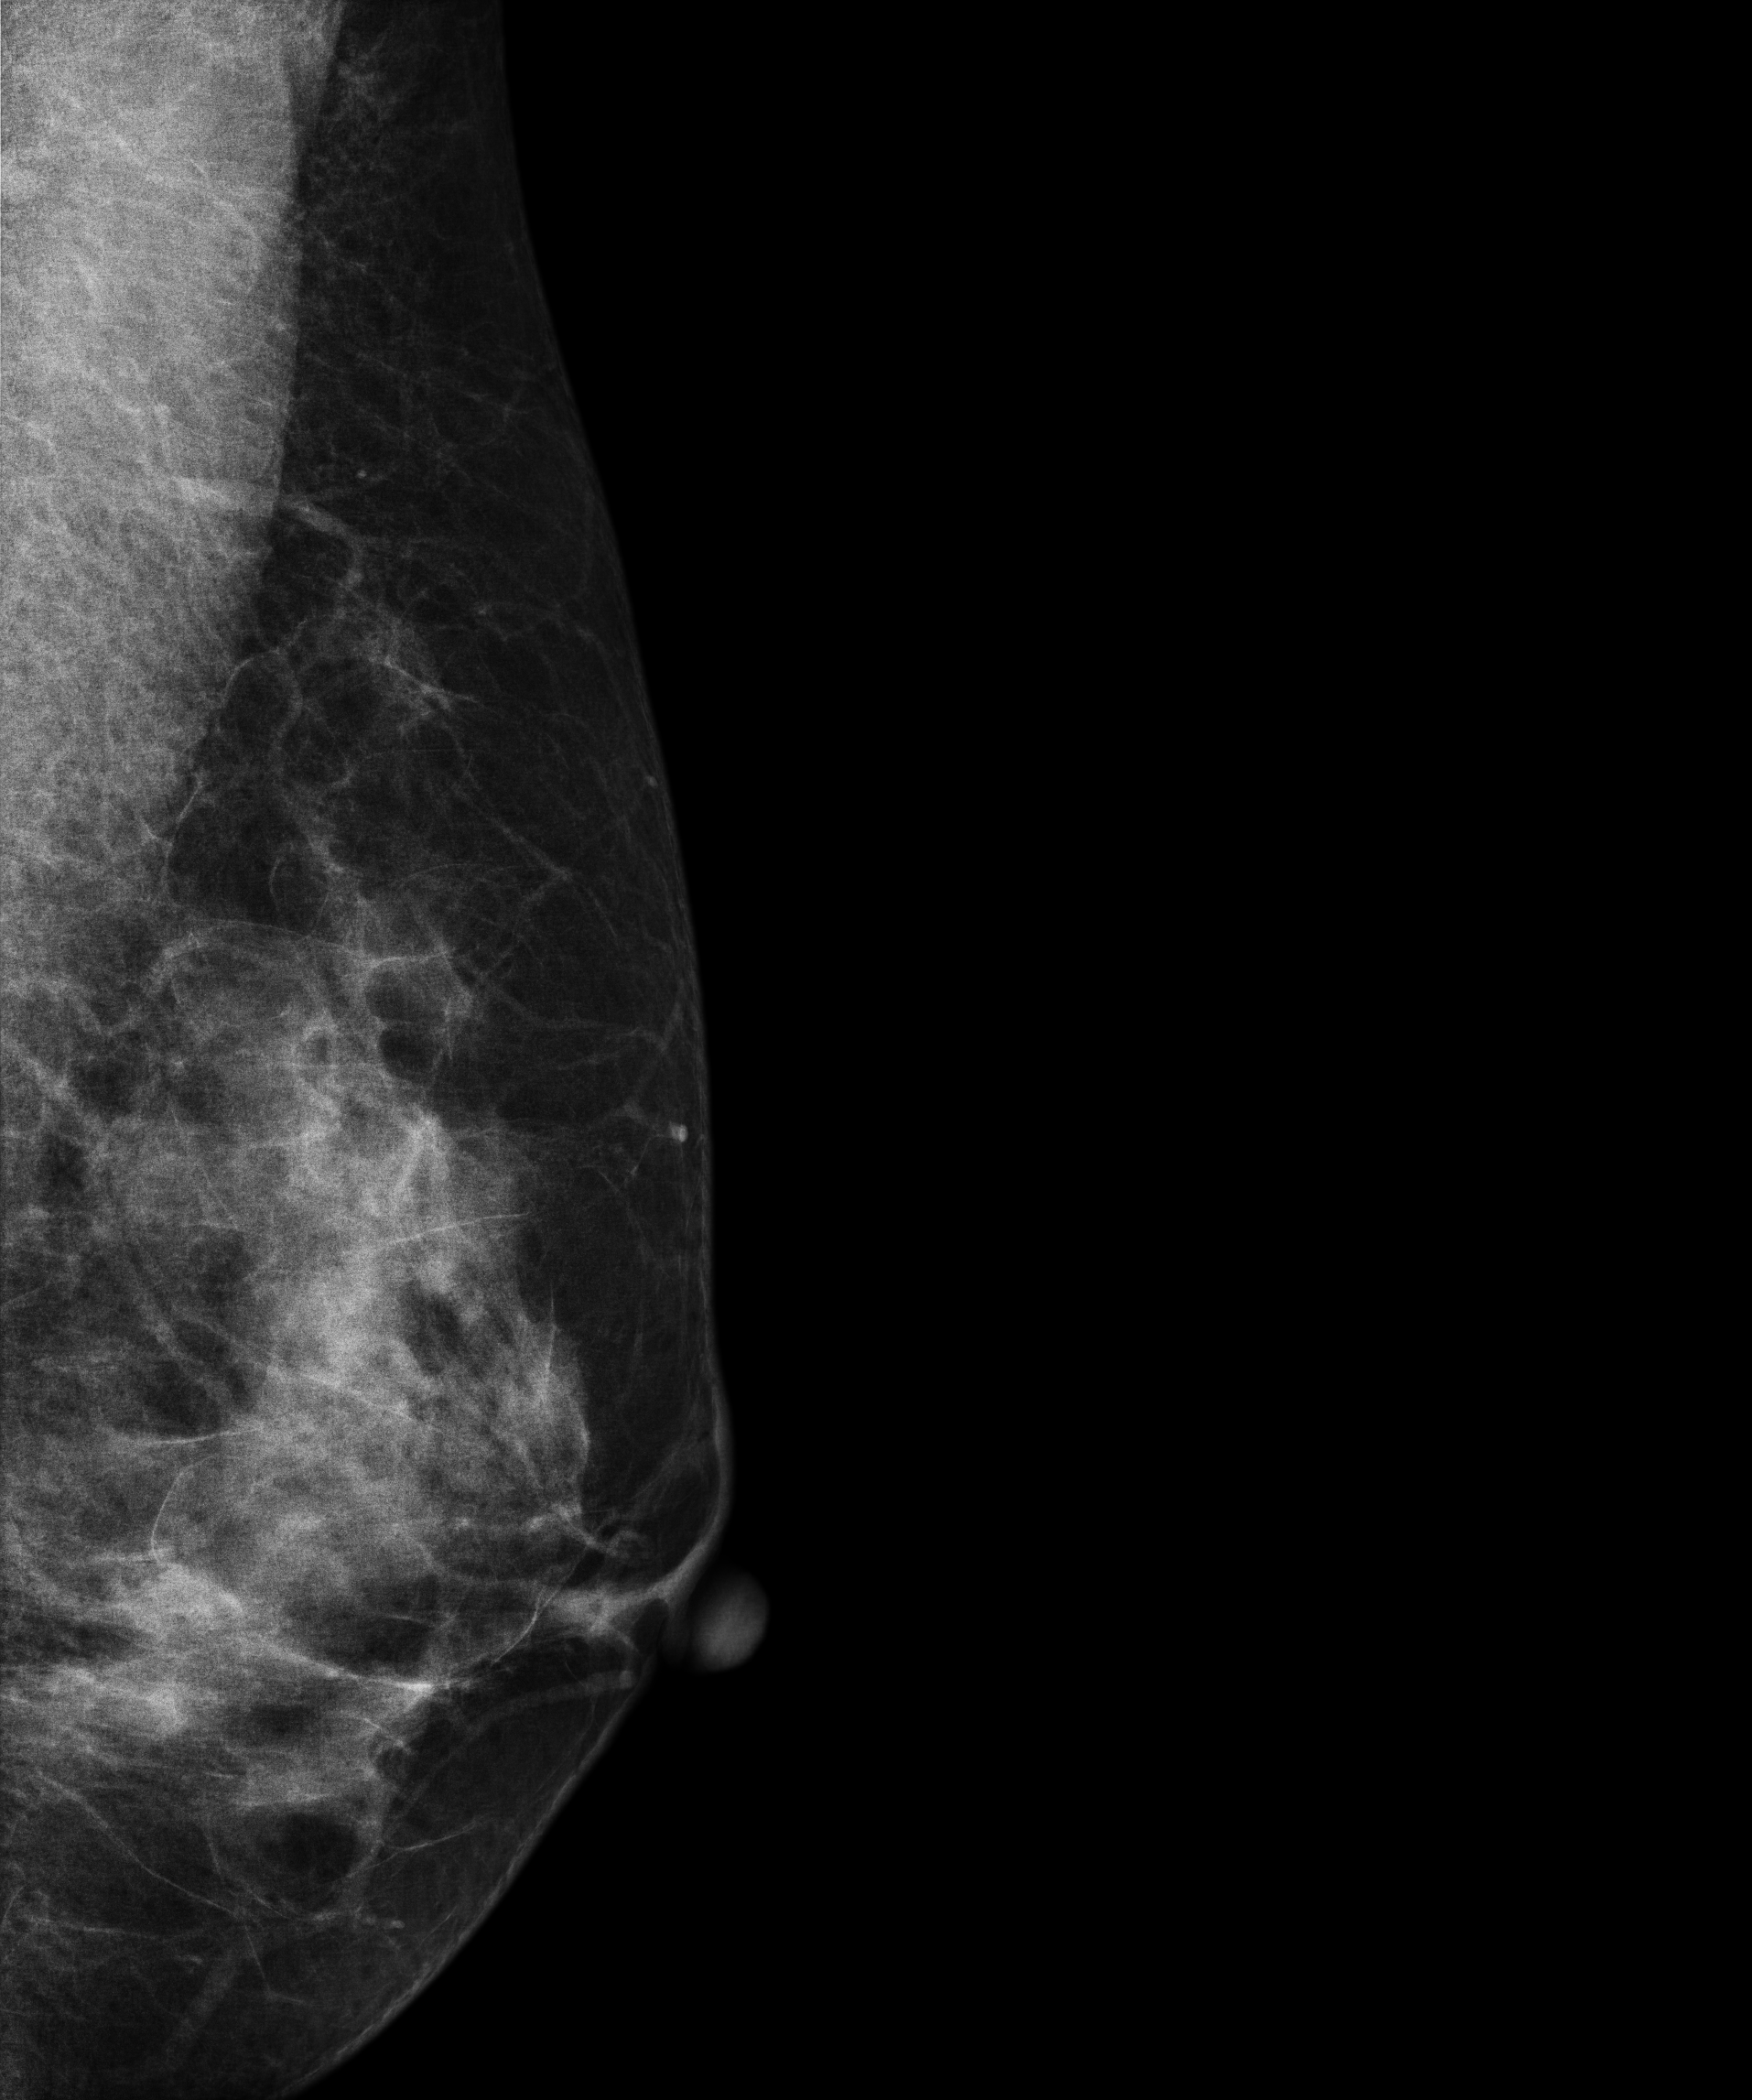
Left-breast mammogram, medio-lateral oblique. Patient age 46.
Contralateral breast — no documented abnormality on this side.